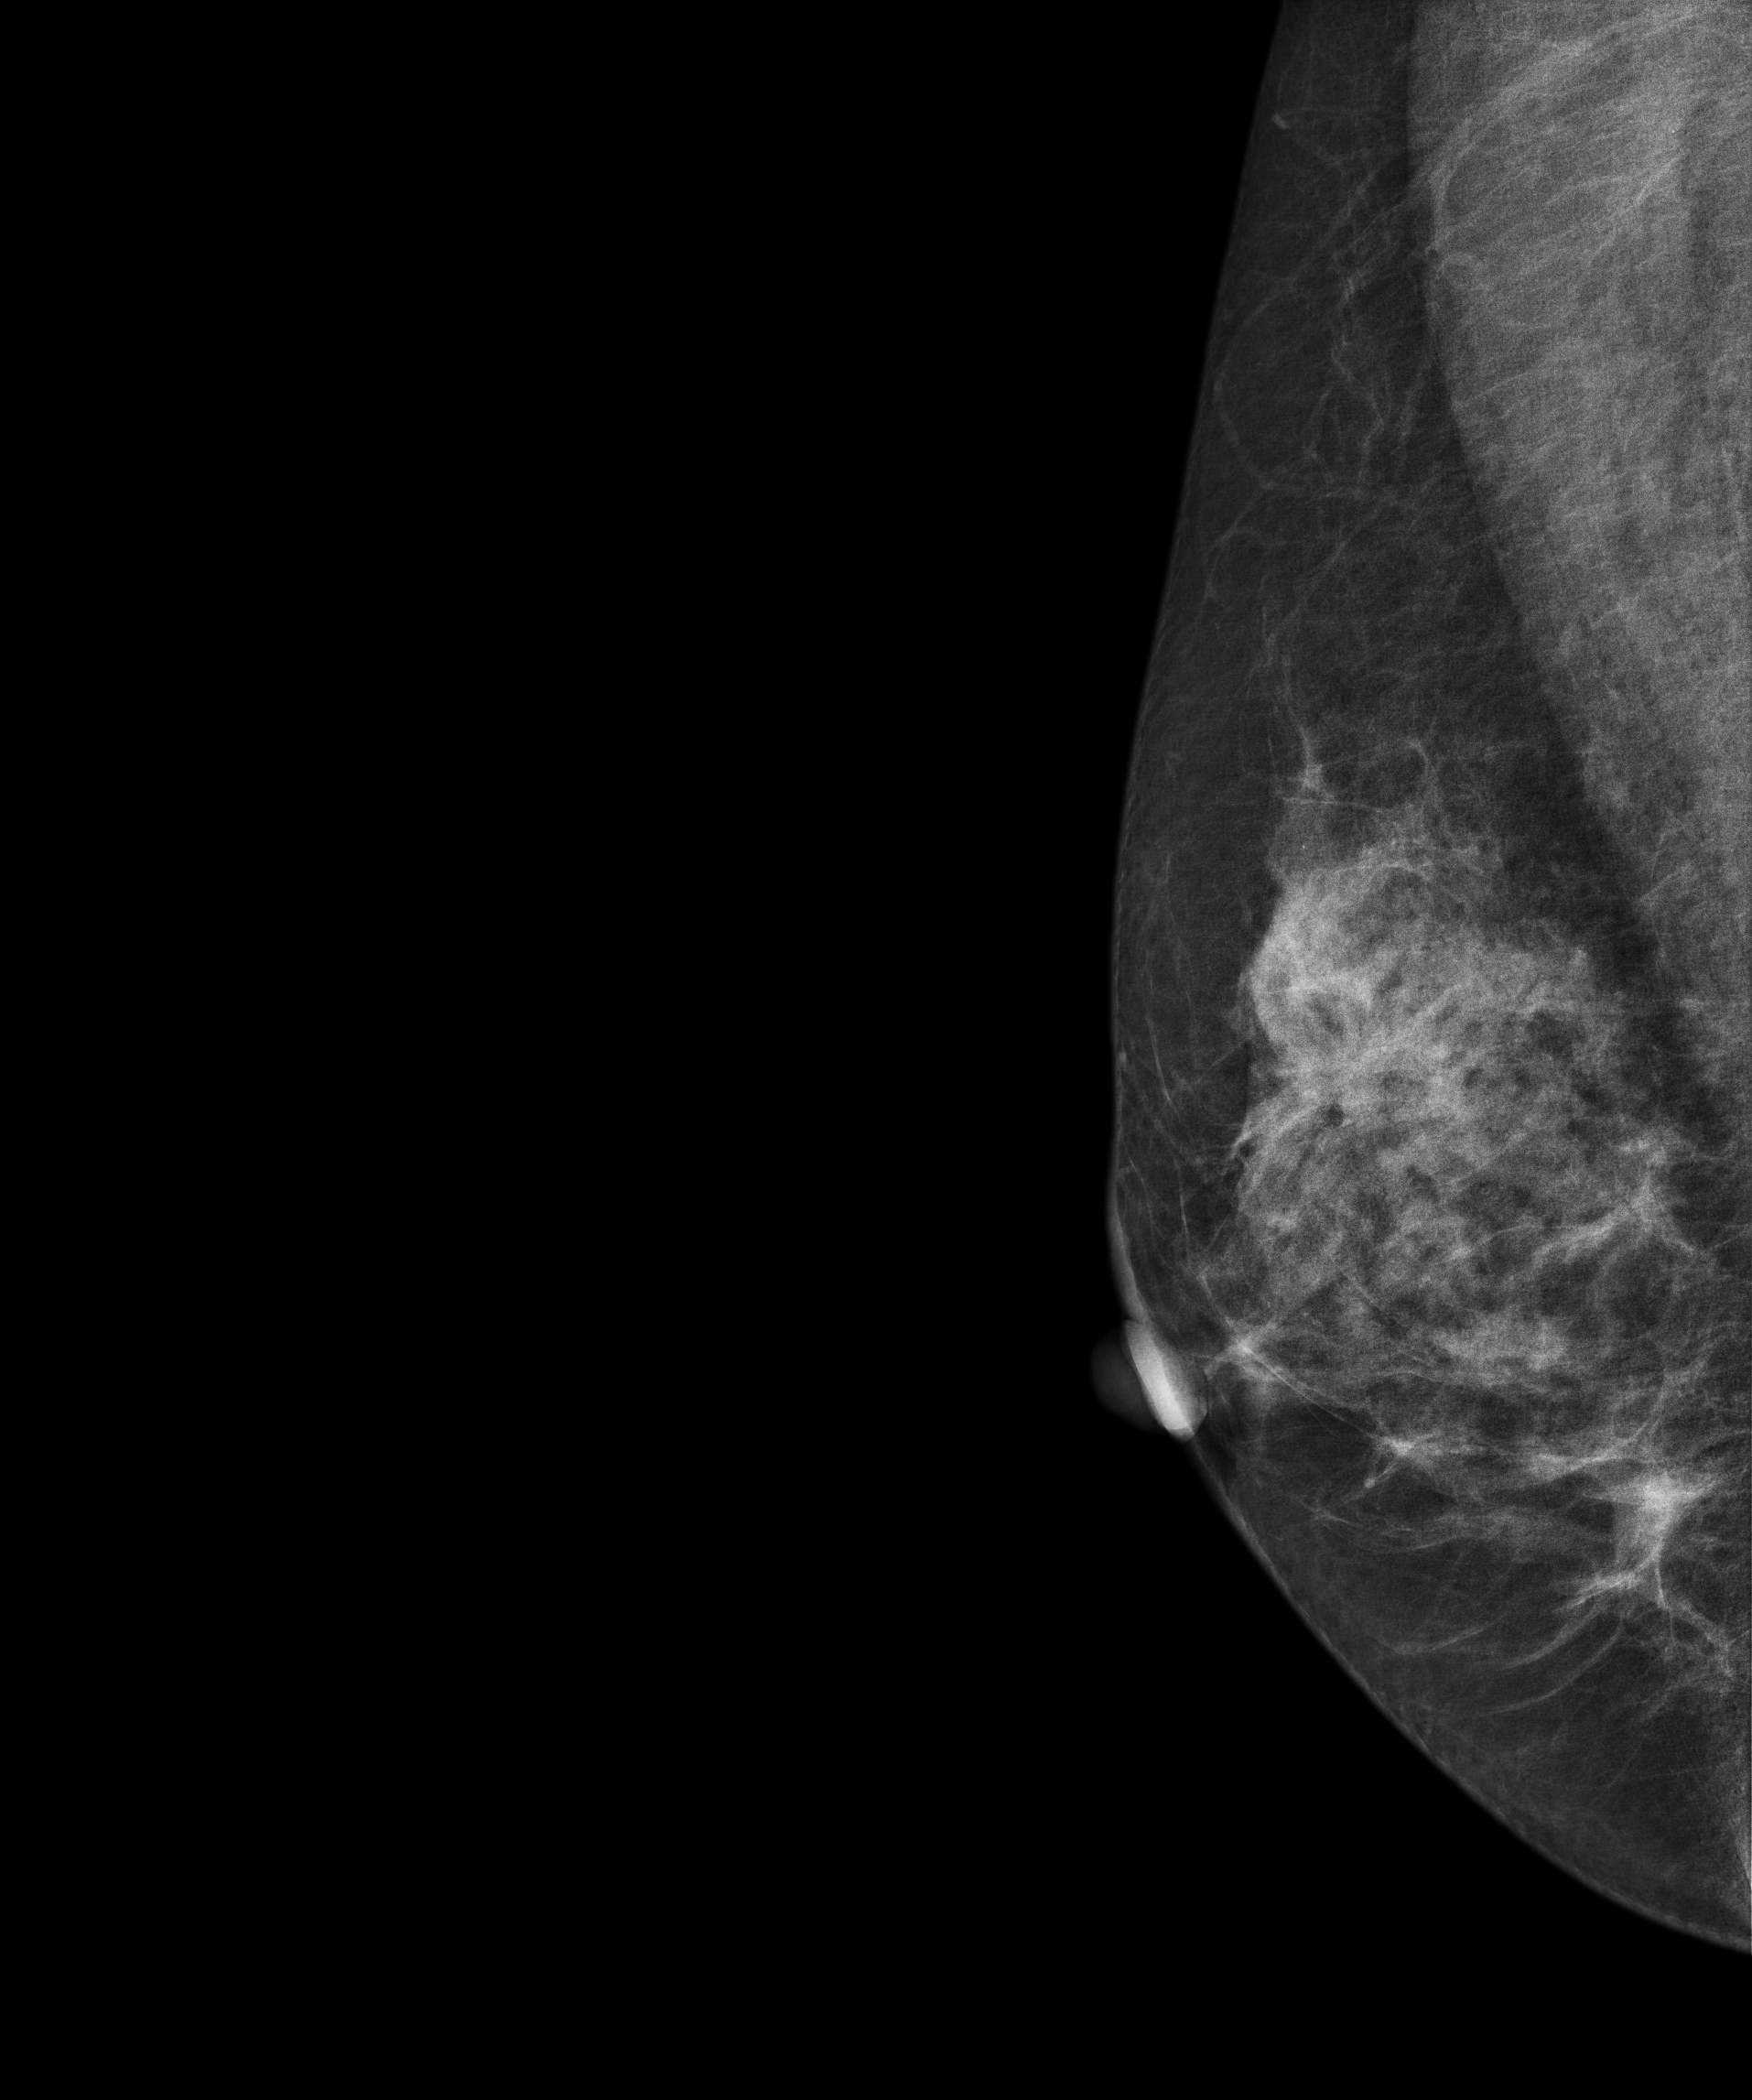
Mammogram, right breast, medio-lateral oblique view. Patient age 53.
This breast has a mass, biopsy-proven malignant. Molecular subtype: luminal B.